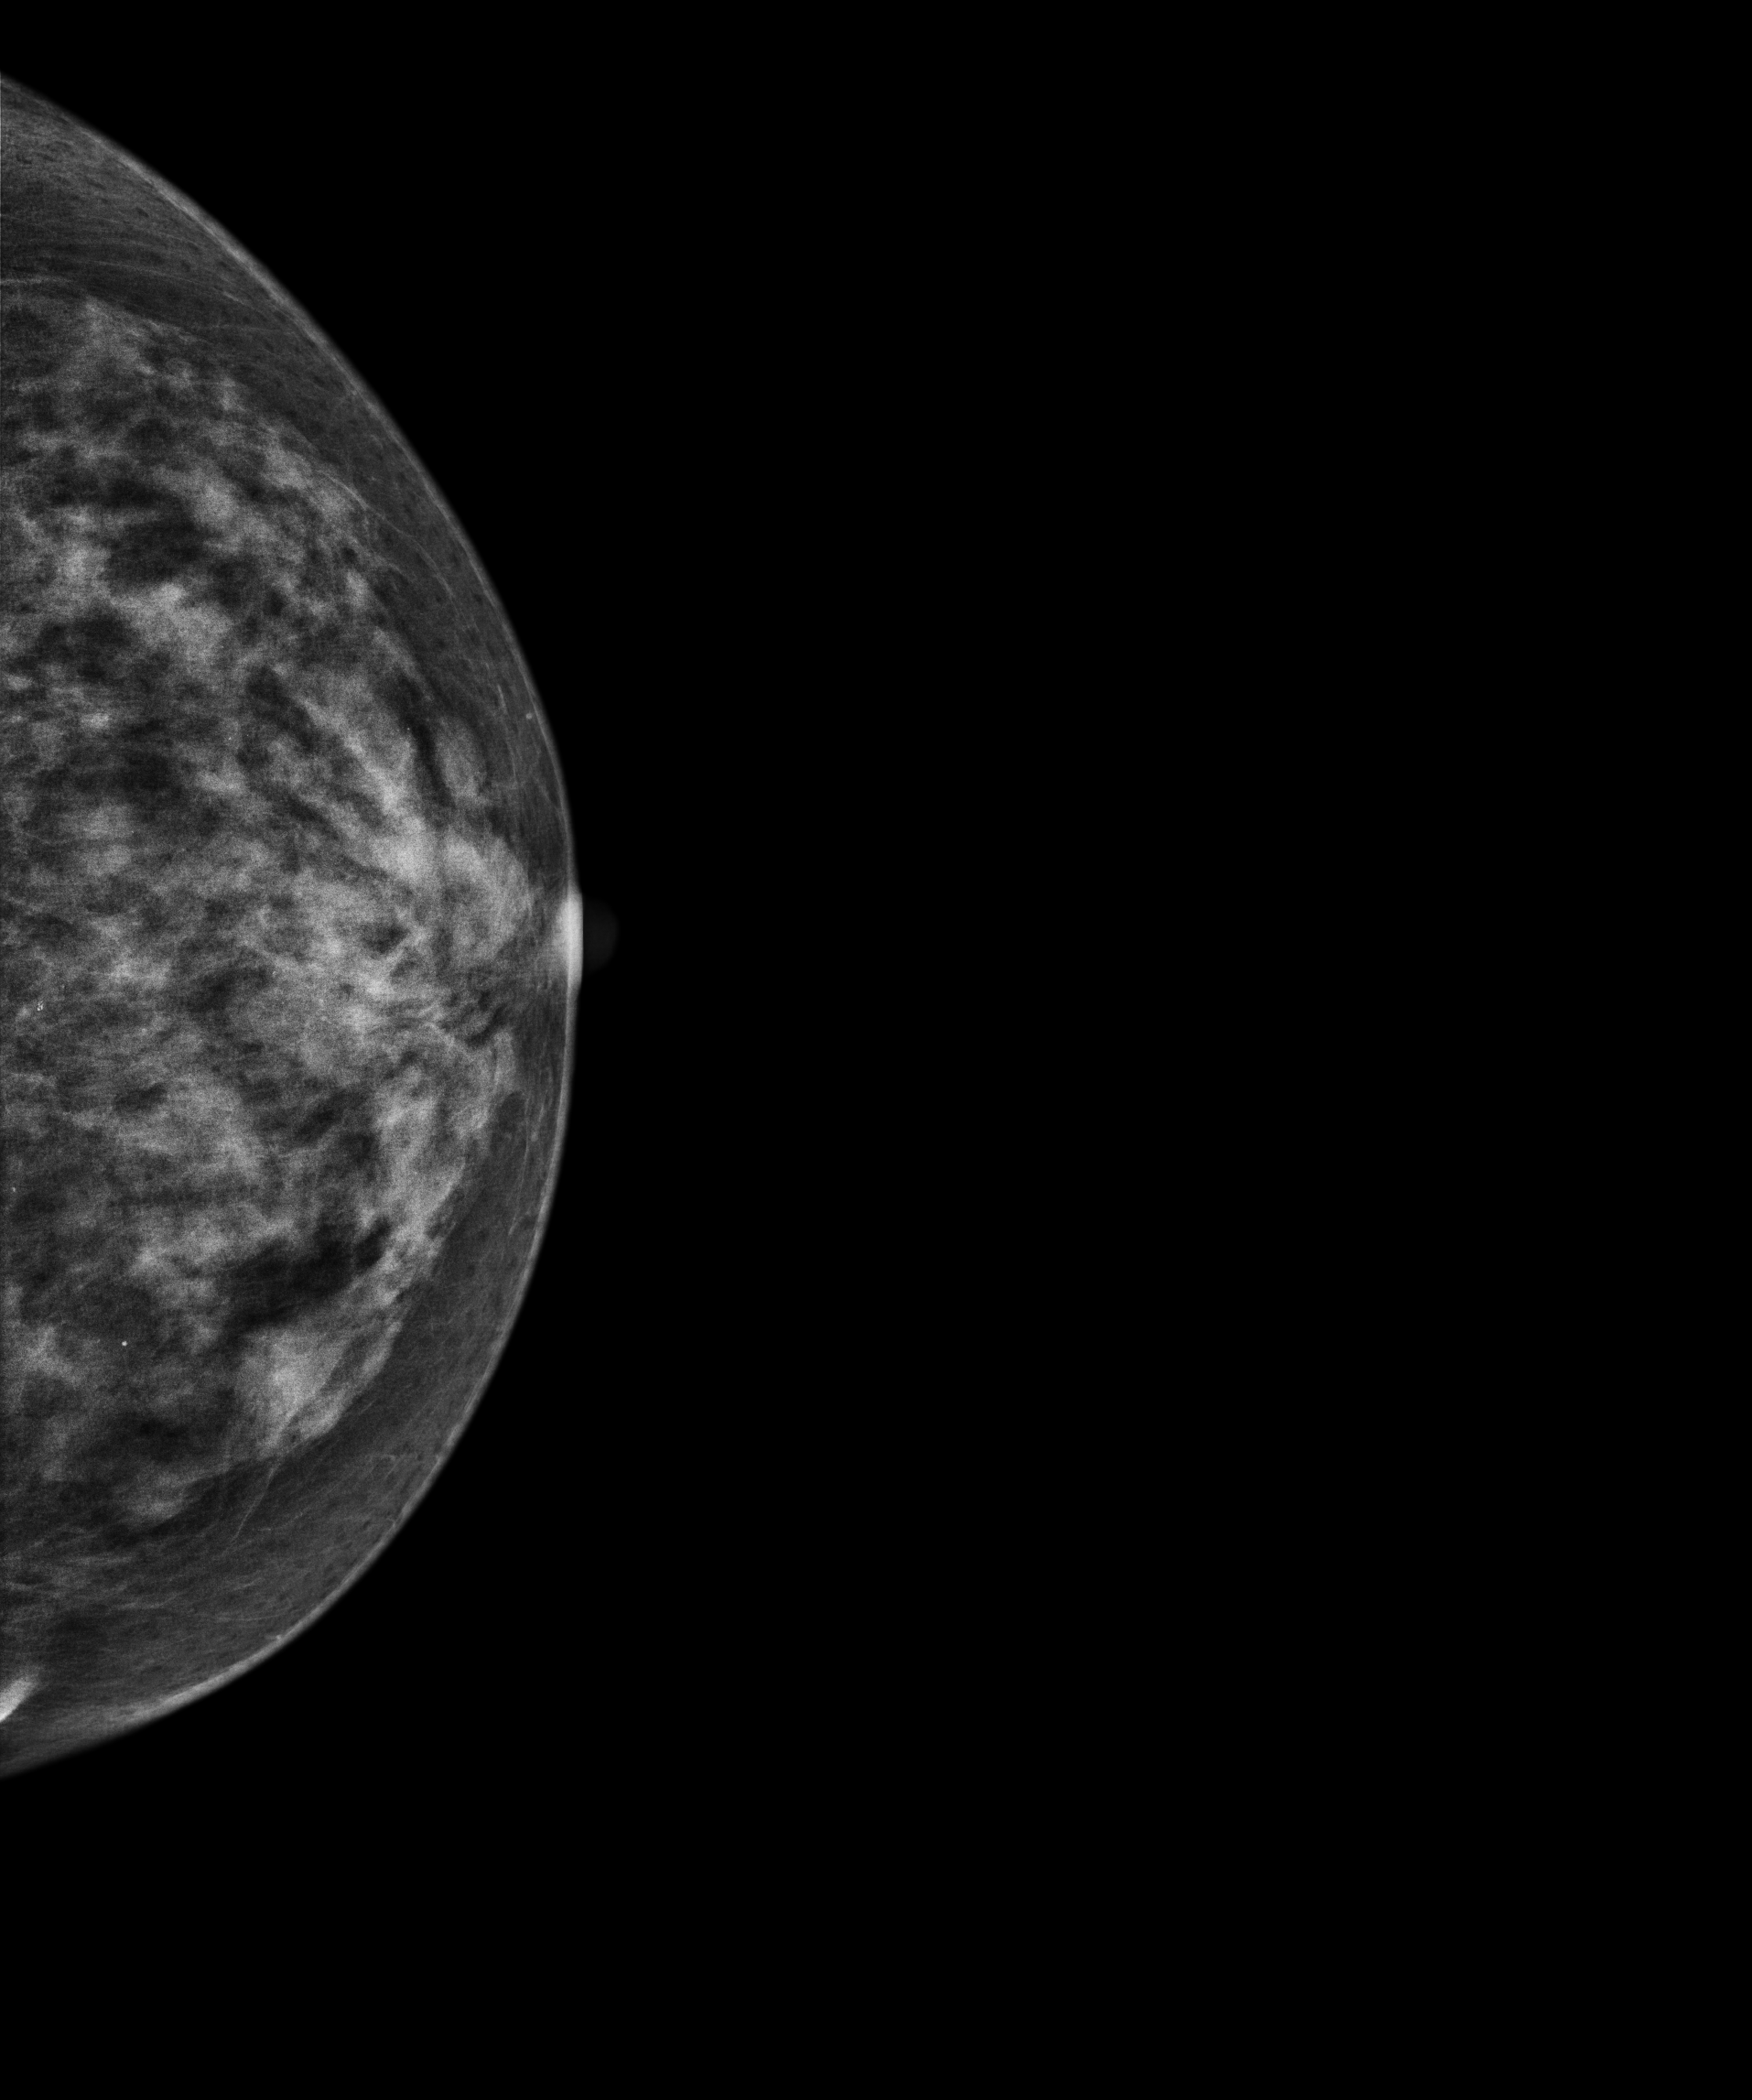
Mammogram, left breast, CC view. 67-year-old patient.
This breast has calcifications, biopsy-proven malignant. Molecular subtype: luminal B.